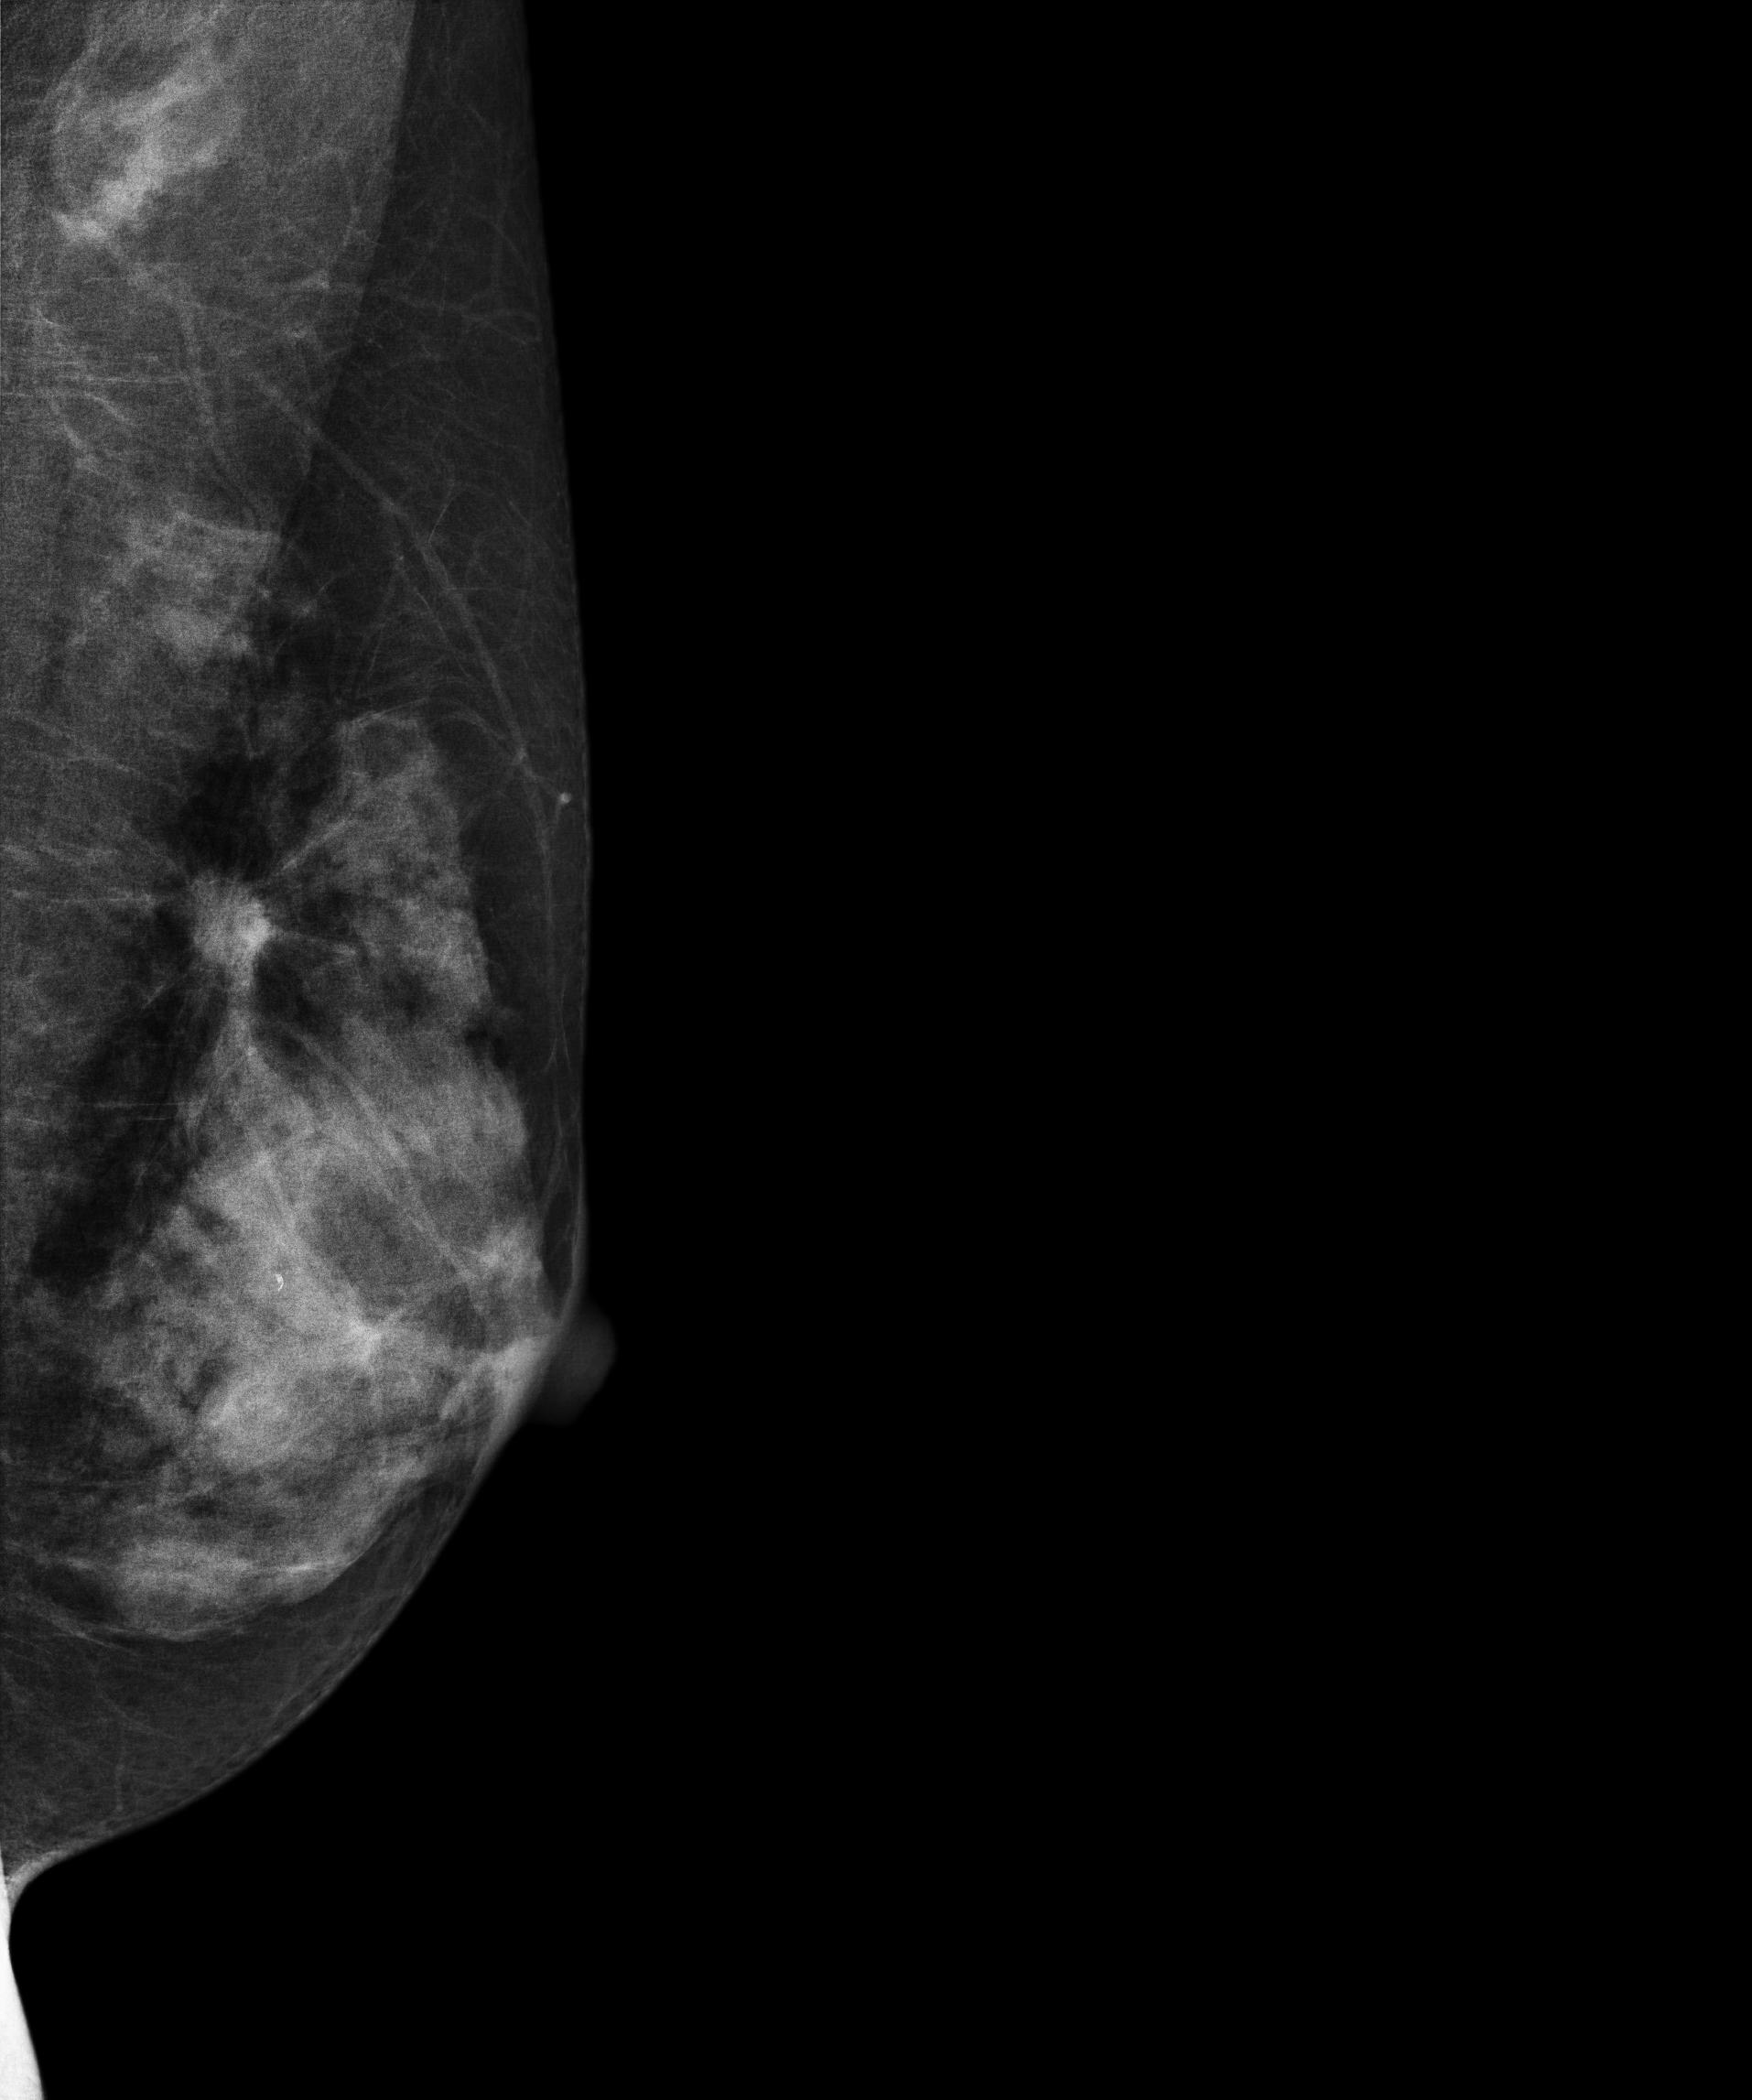
Medio-lateral oblique mammogram of the left breast. 44 y/o patient.
This breast has a mass, biopsy-proven malignant. Molecular subtype: luminal A.